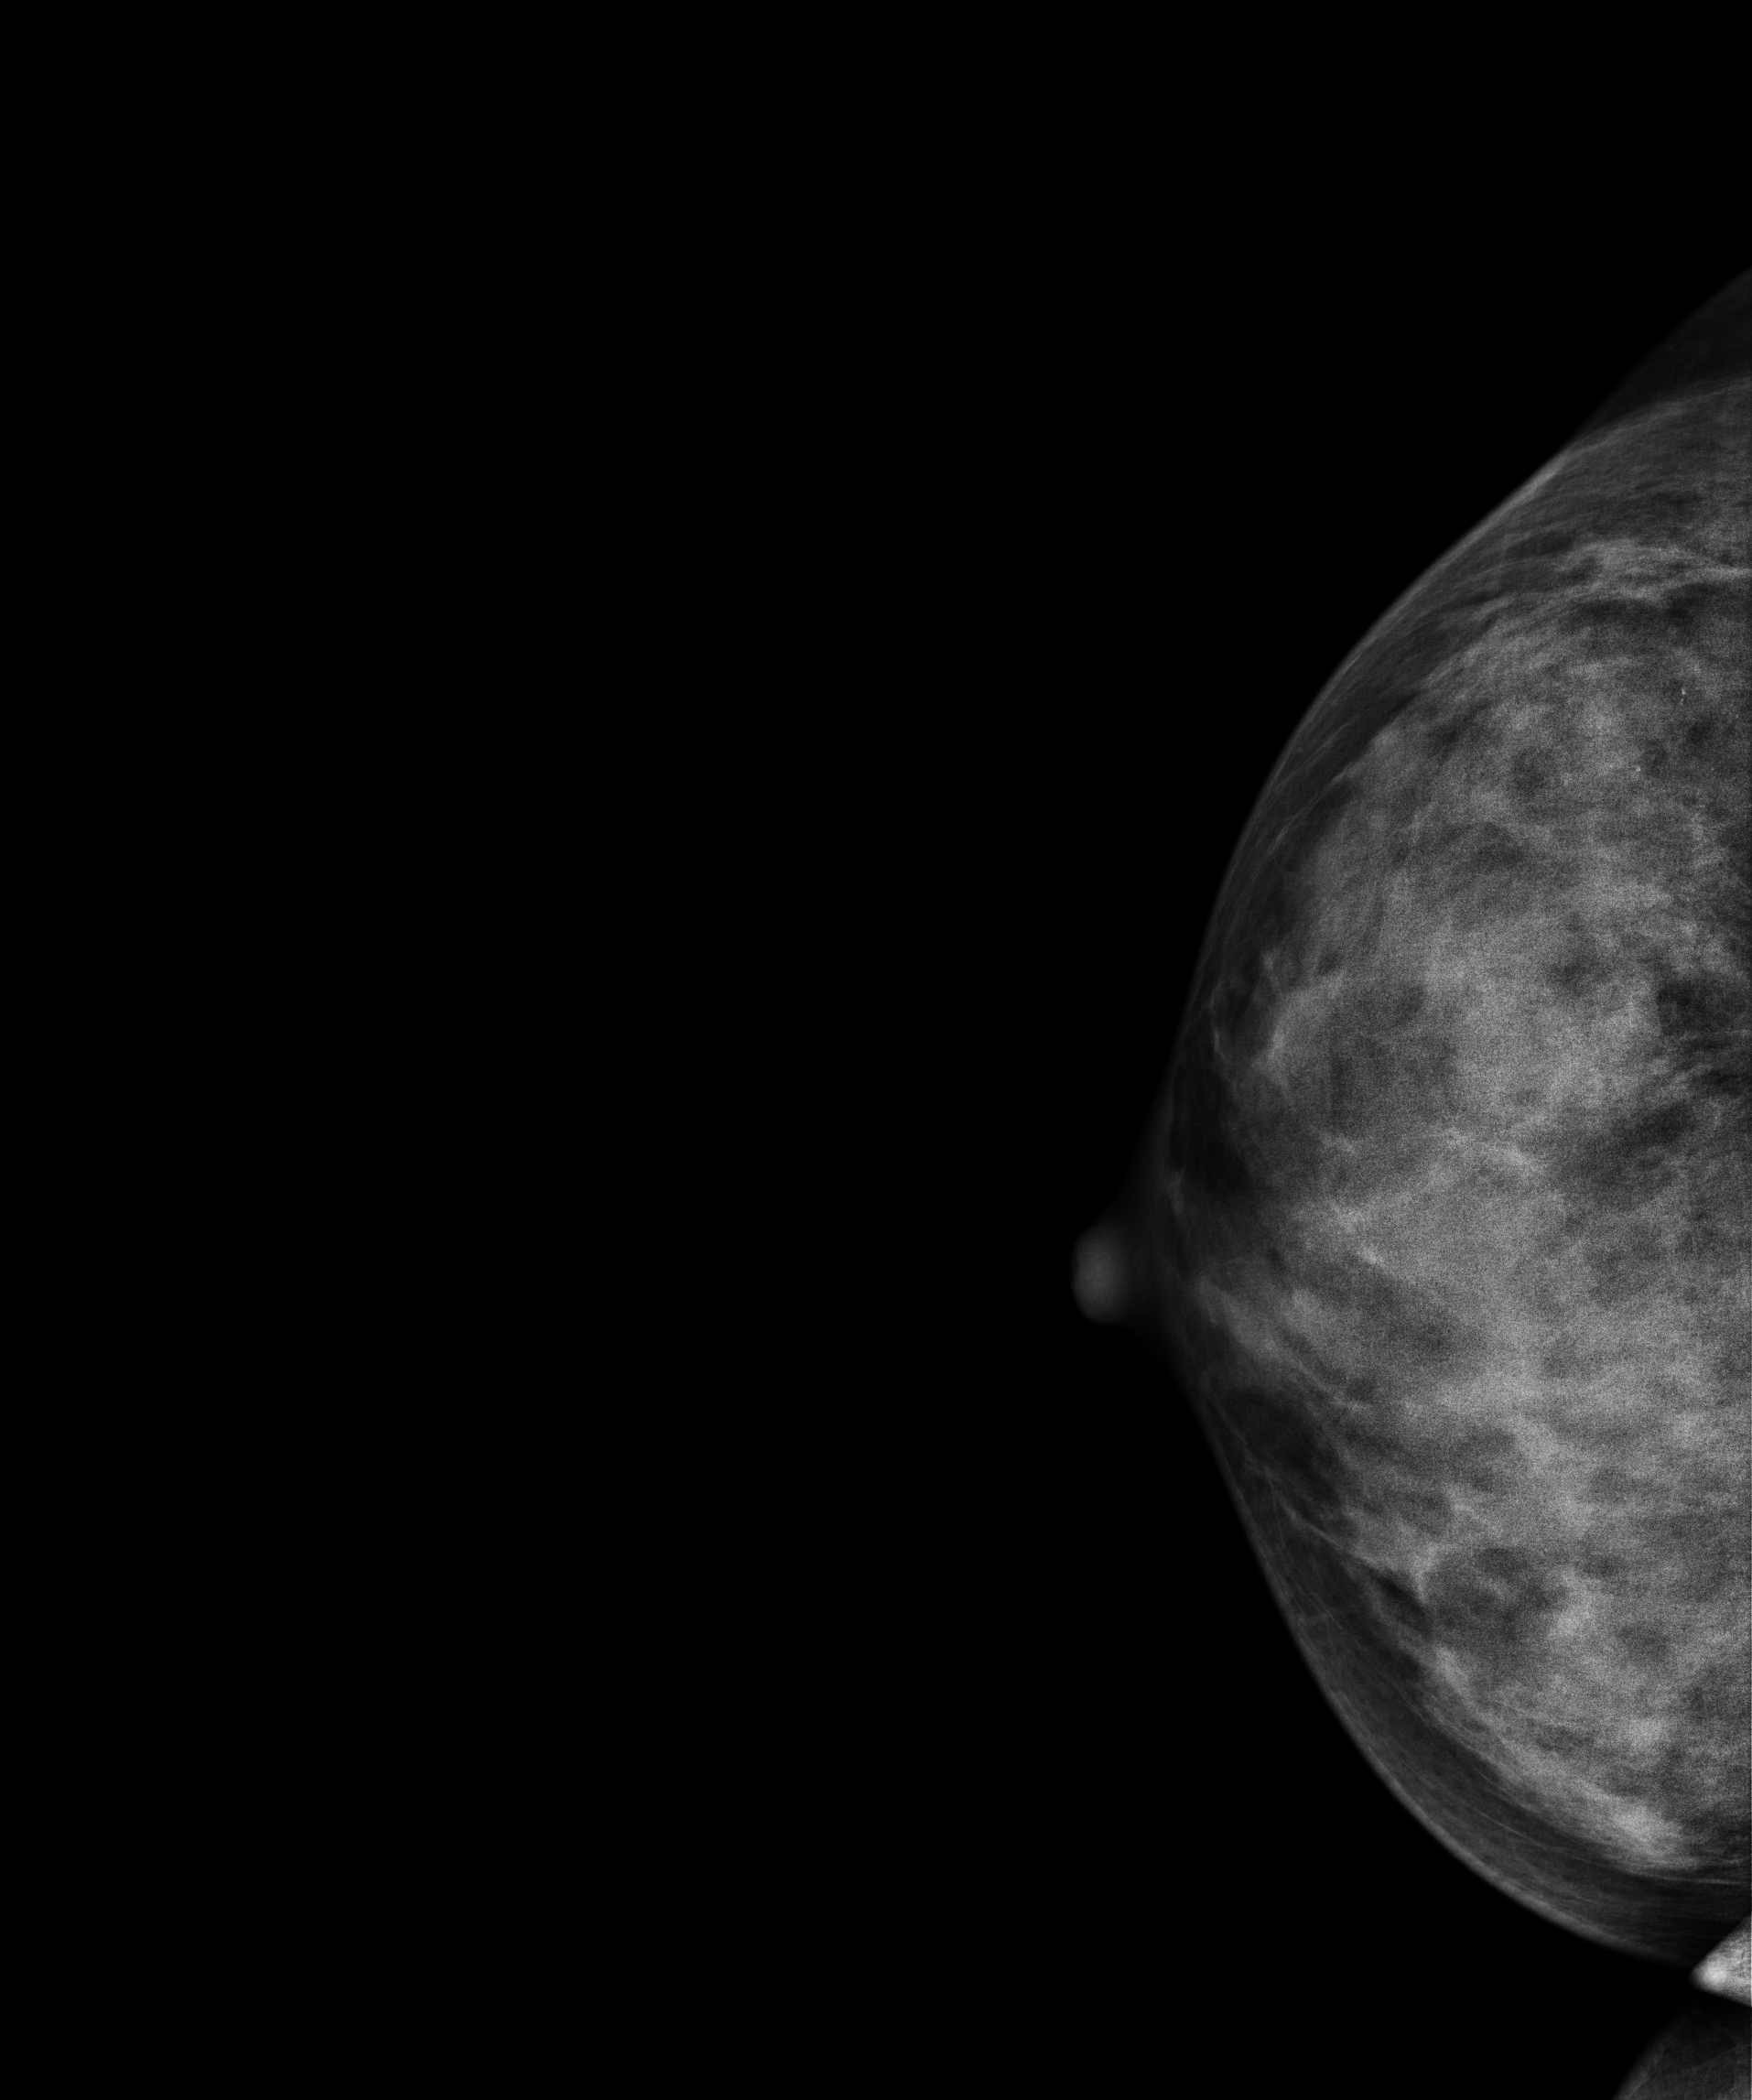
Digital mammography. Right breast, CC projection. Patient age 31.
This breast has calcifications, histologically confirmed malignant.